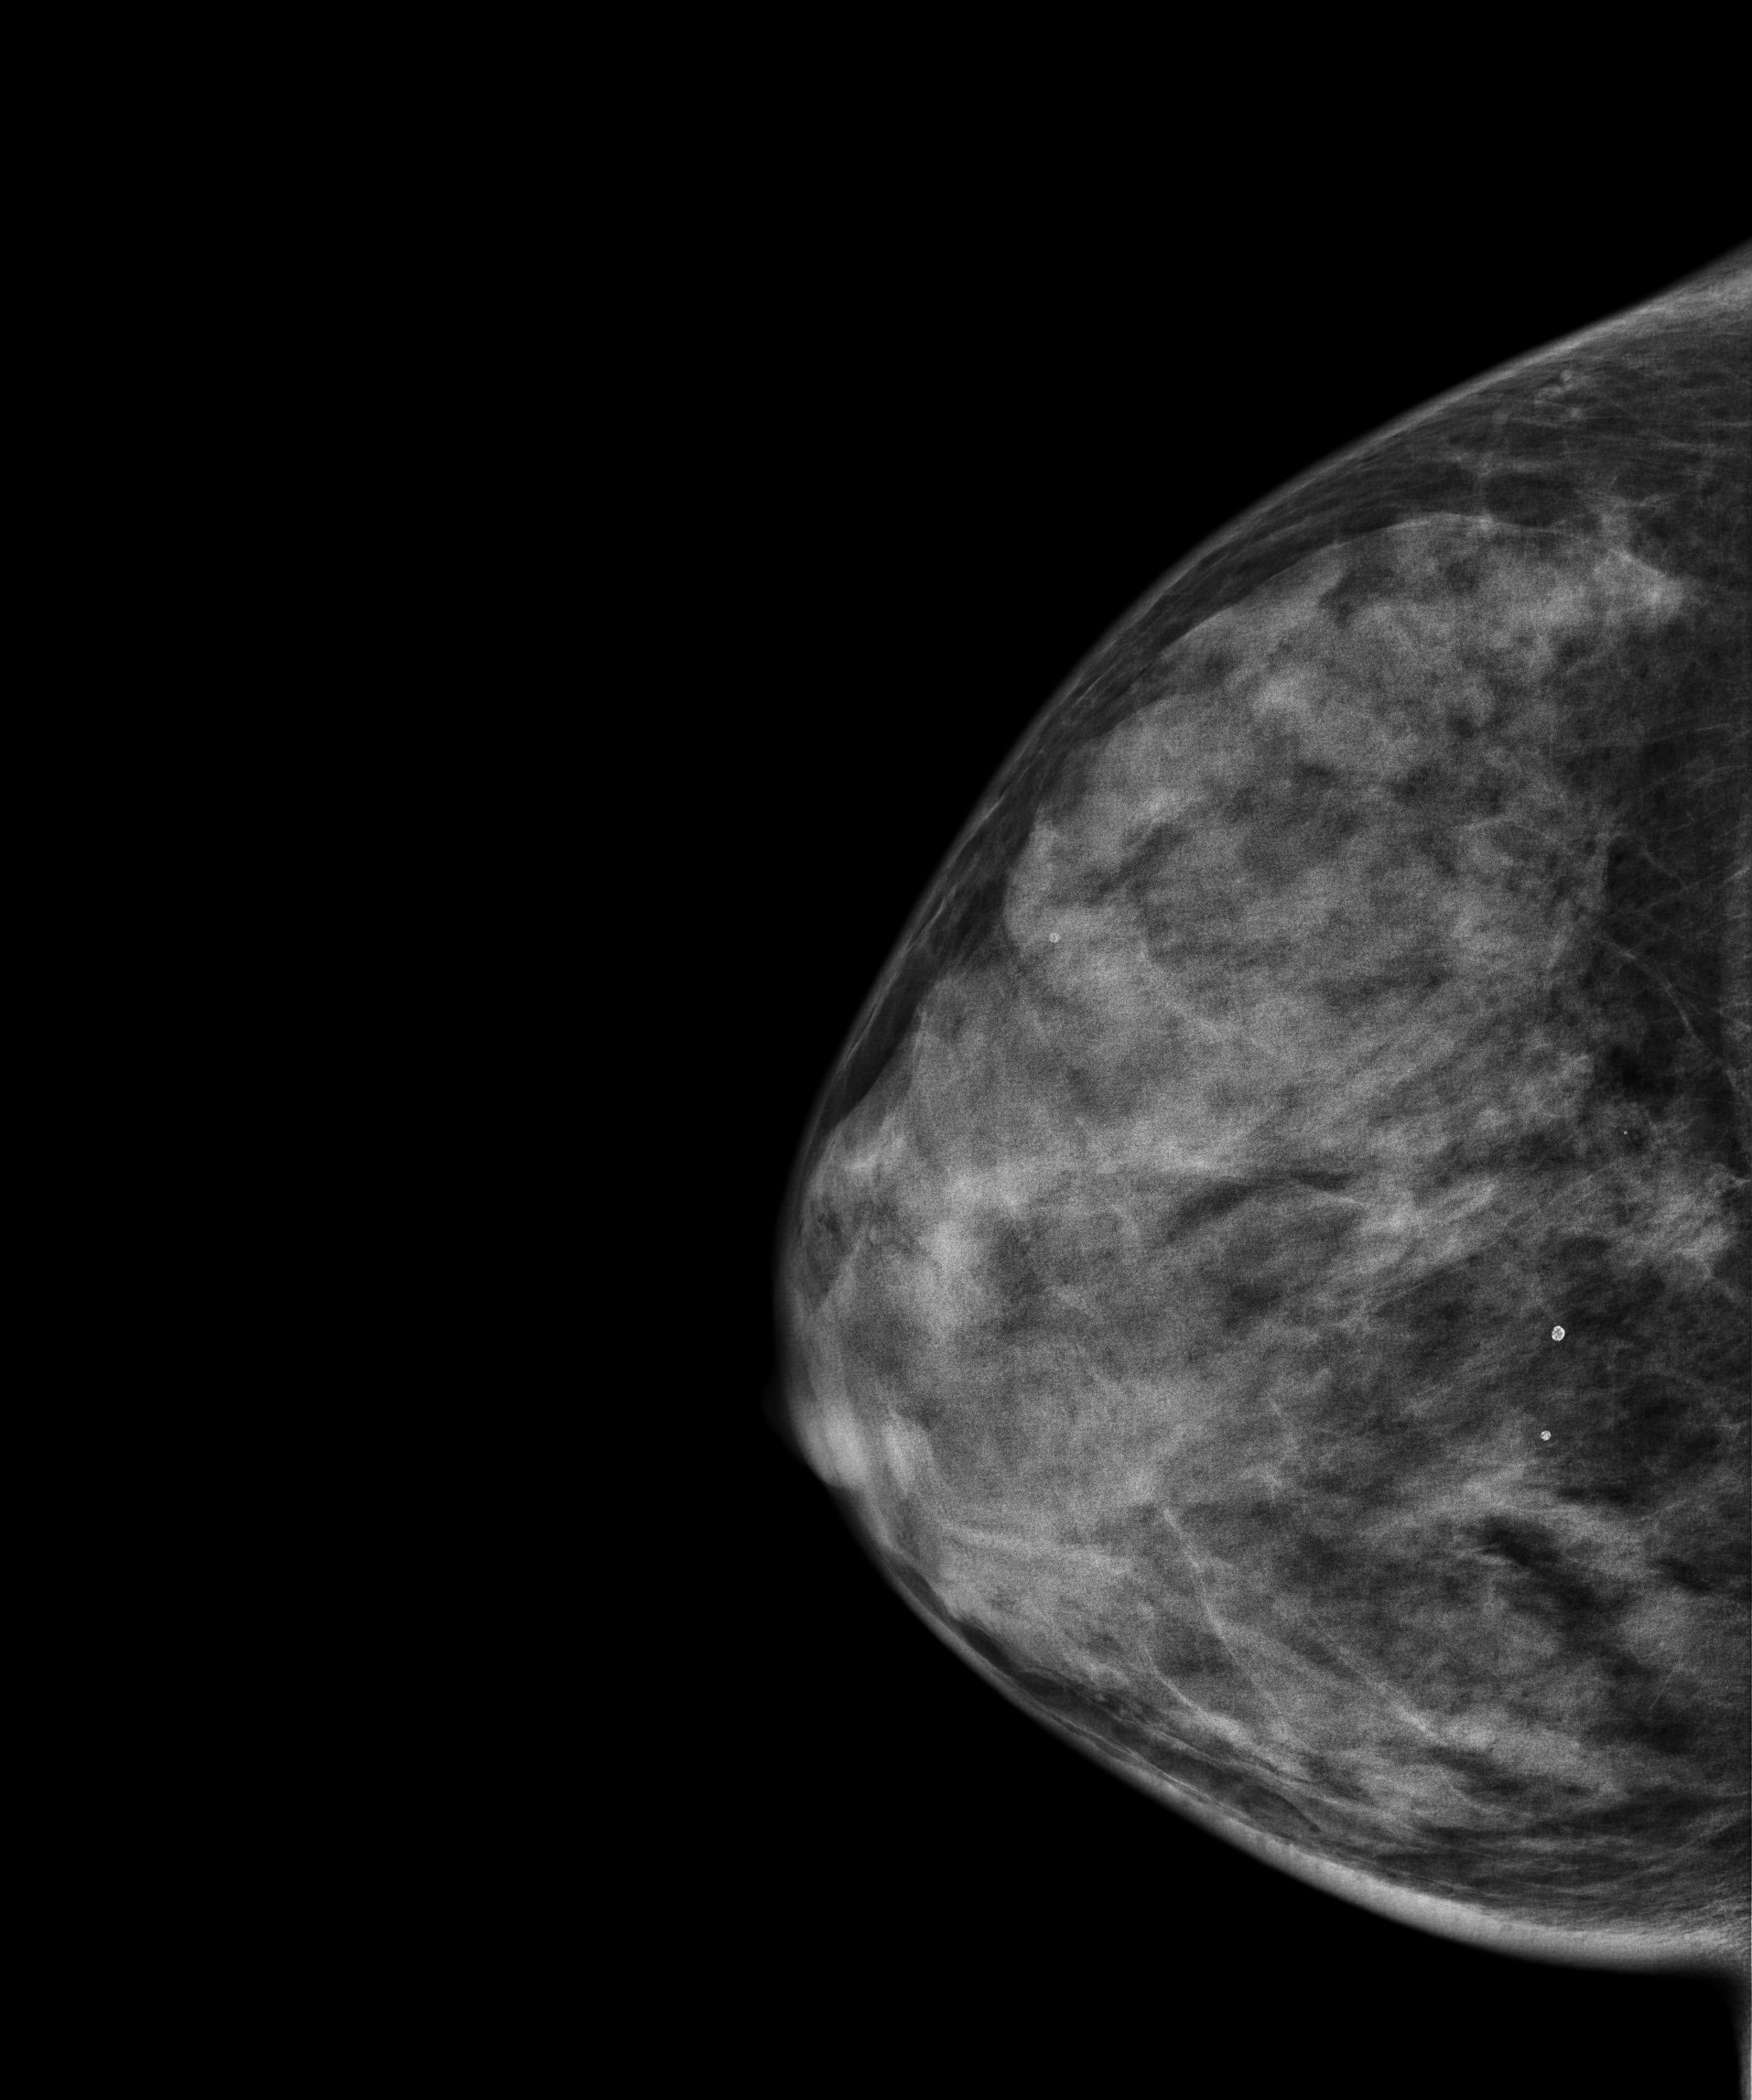
Right-breast mammogram, cranio-caudal. 46 y/o patient.
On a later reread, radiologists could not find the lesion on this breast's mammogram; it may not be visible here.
This breast has a mass and calcifications, pathology-confirmed malignant. Molecular subtype: luminal B.